Mammogram — right MLO. 44 y/o patient.
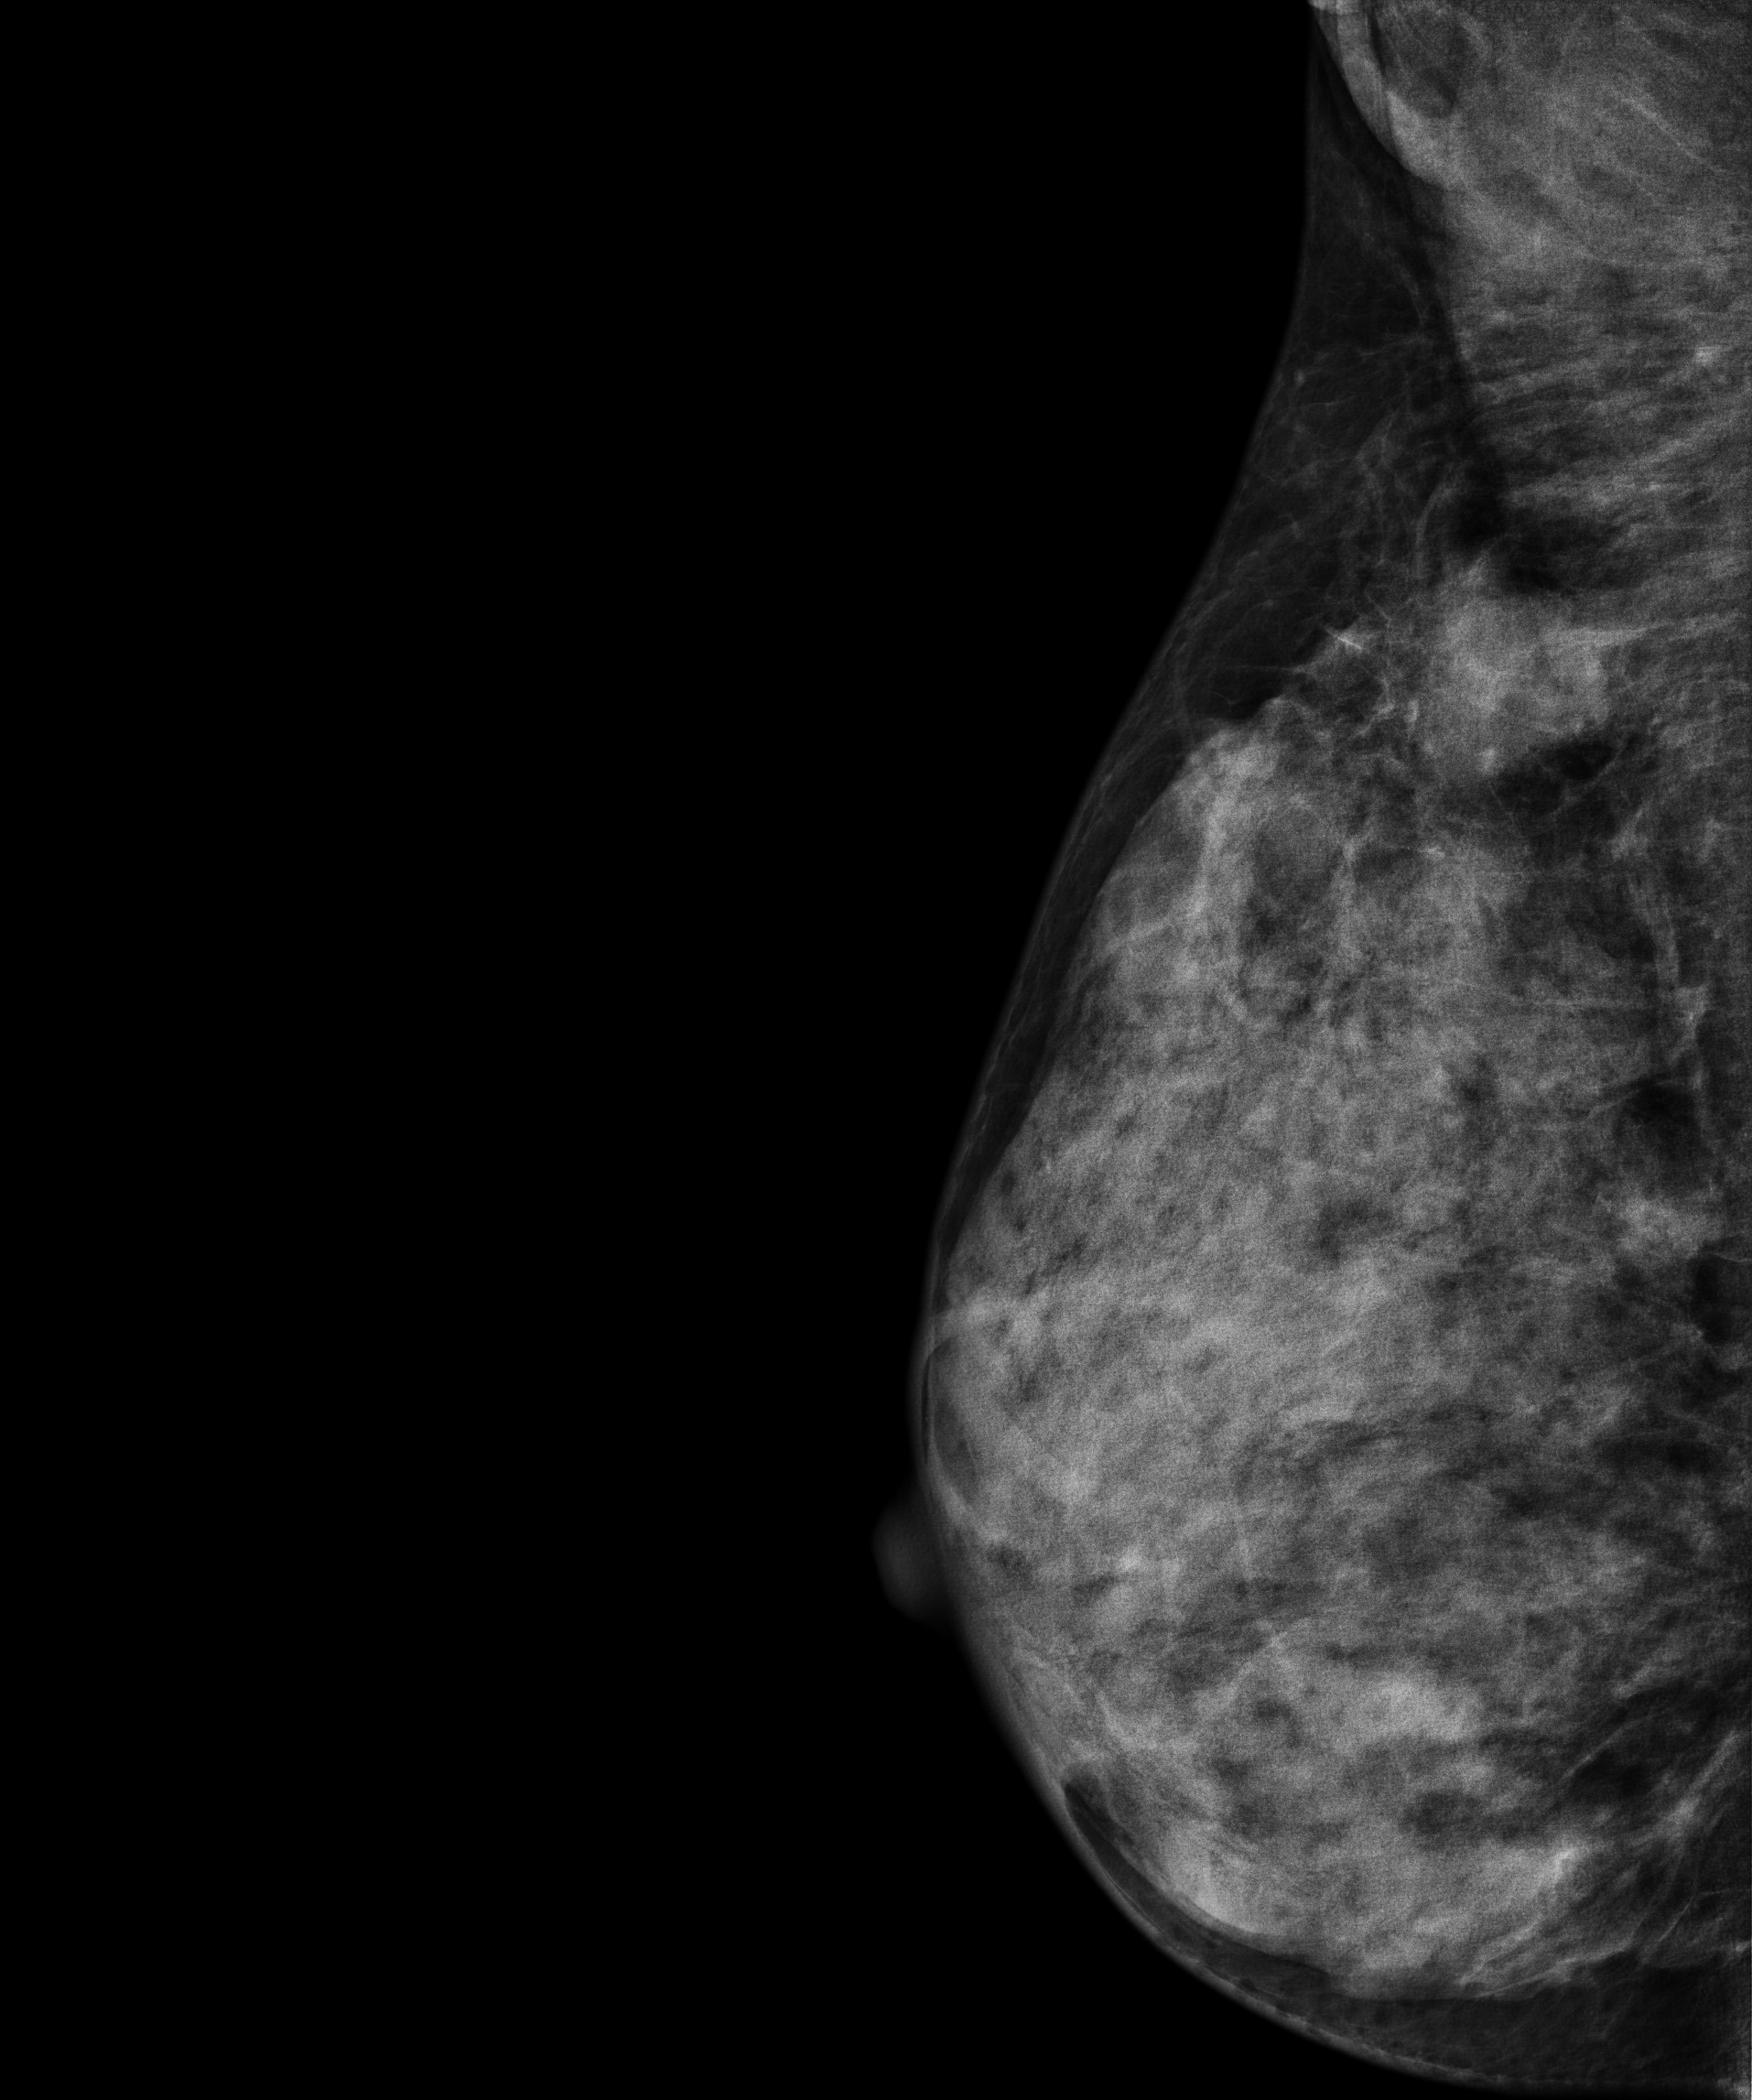
This breast has a mass, pathology-confirmed malignant. Molecular subtype: luminal B.